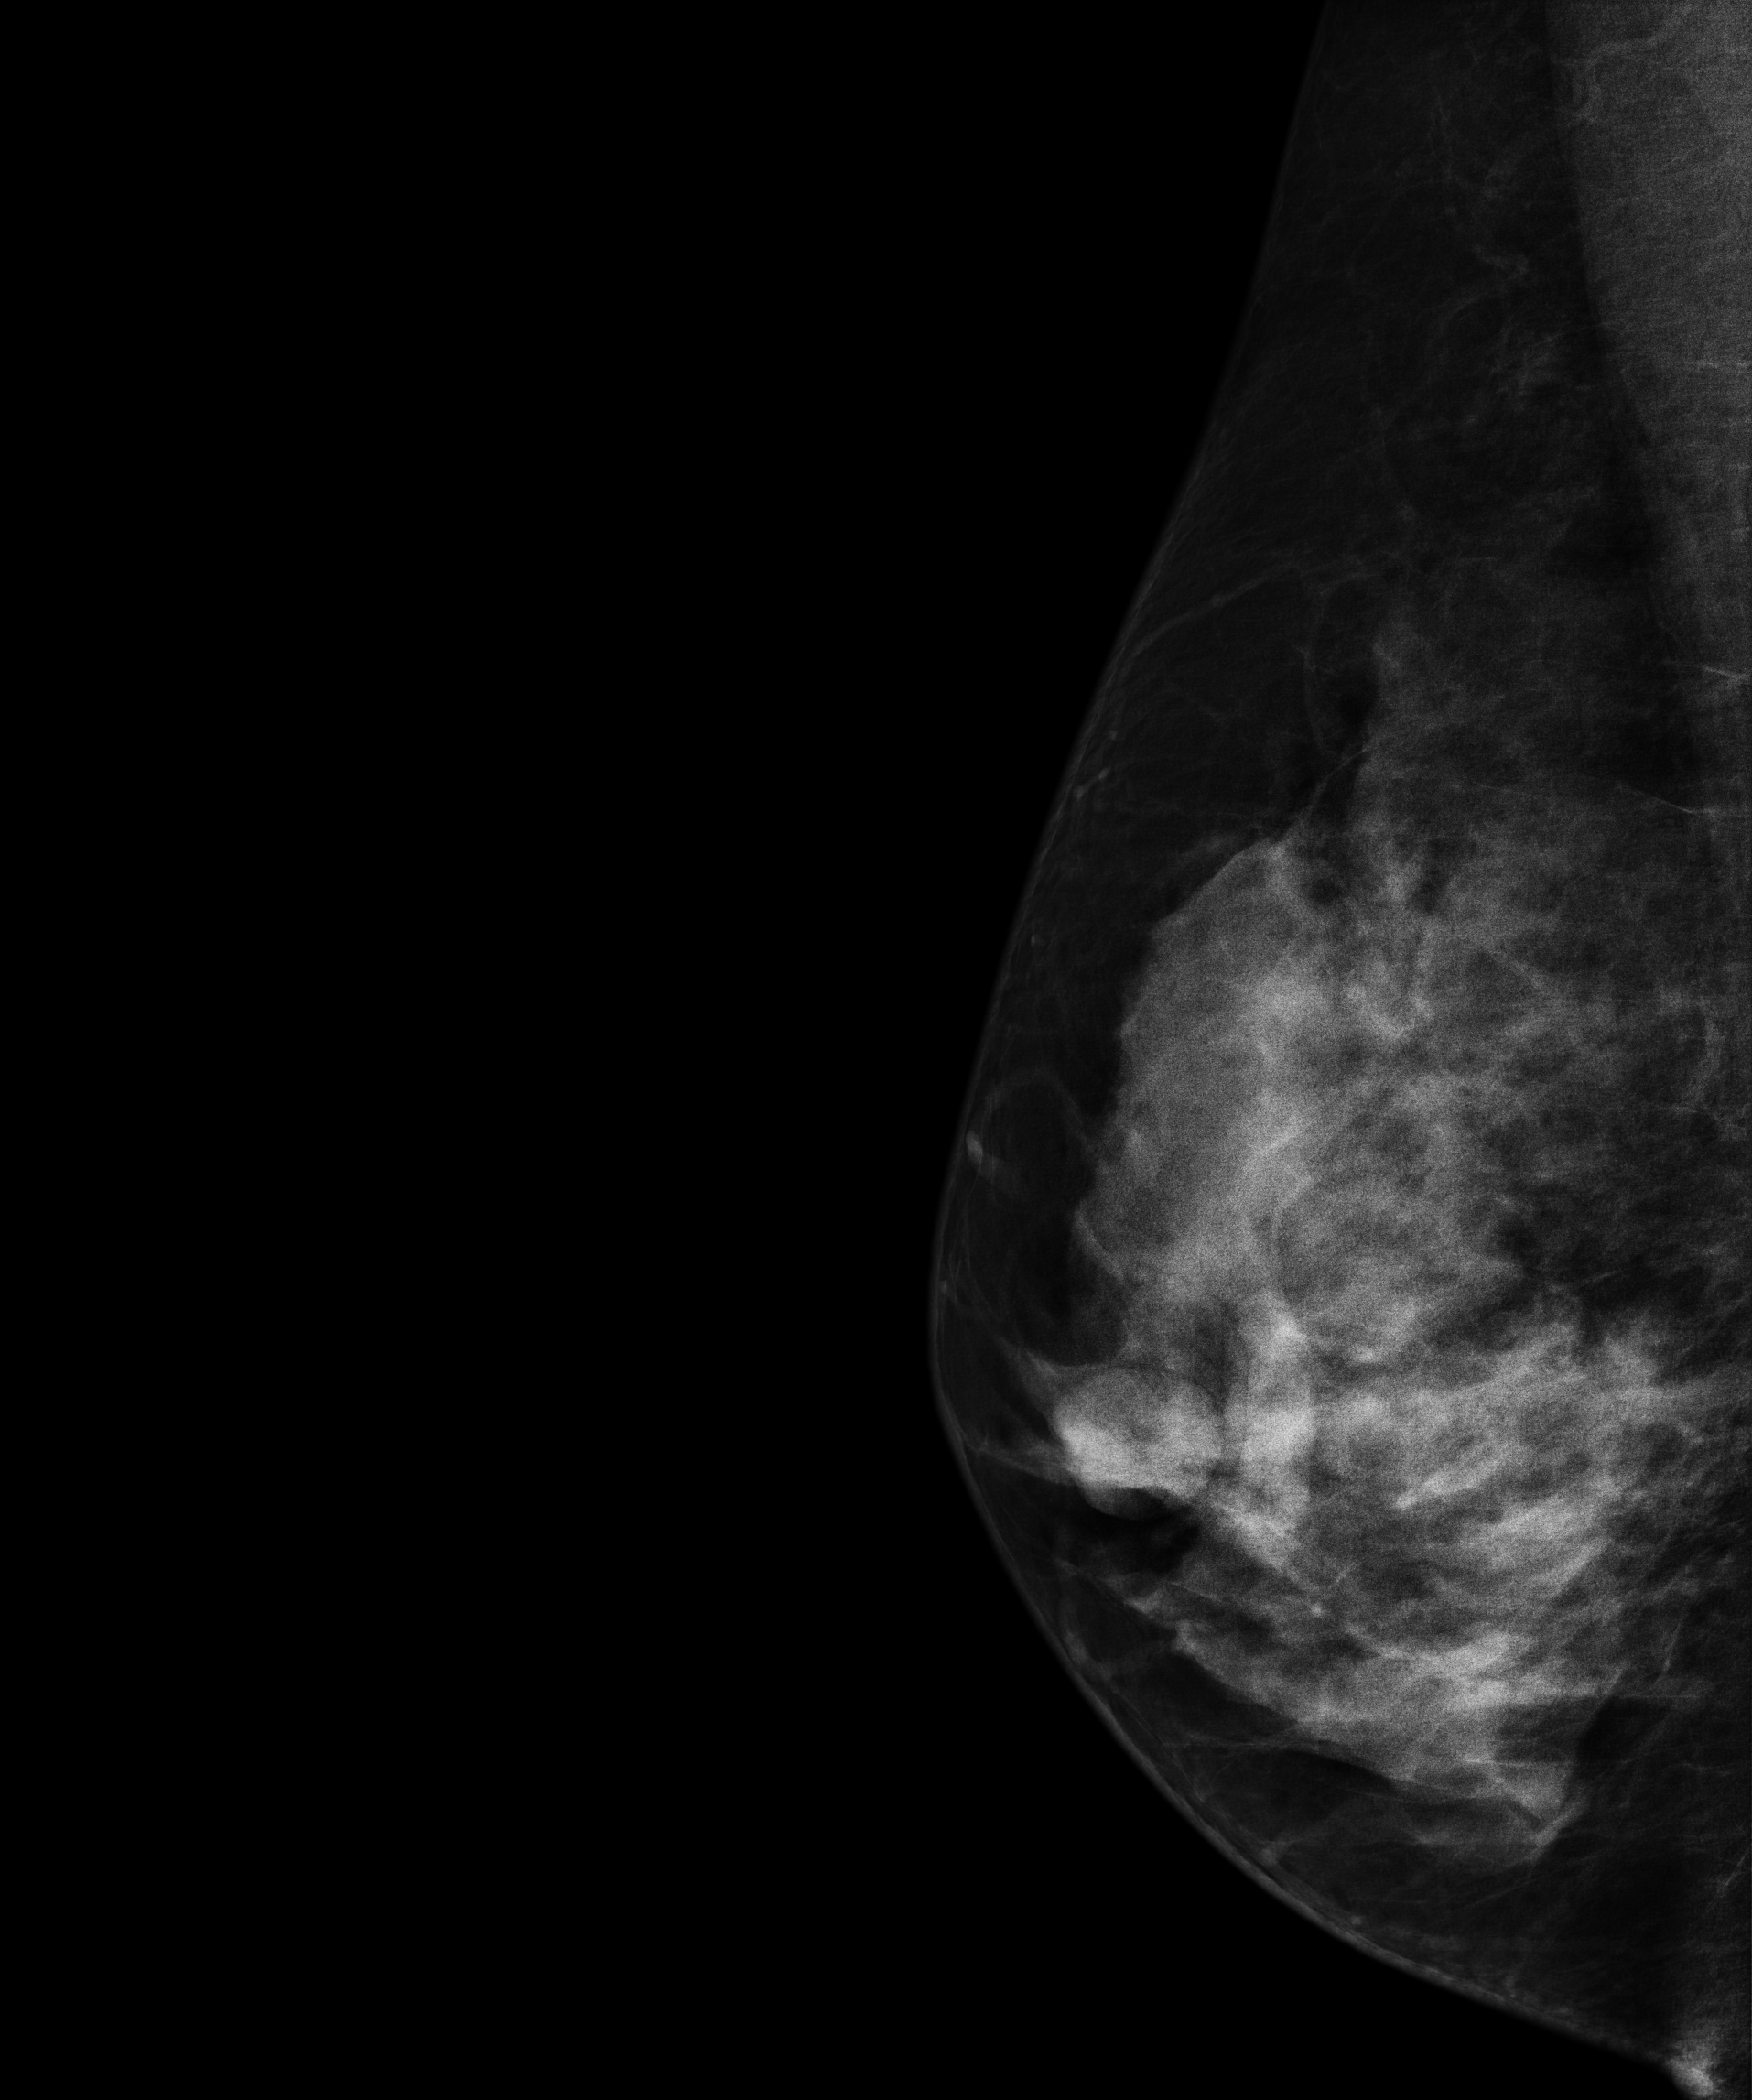
Digital mammography. Right breast, medio-lateral oblique projection. 46 y/o patient.
This breast has a mass, histologically confirmed malignant.